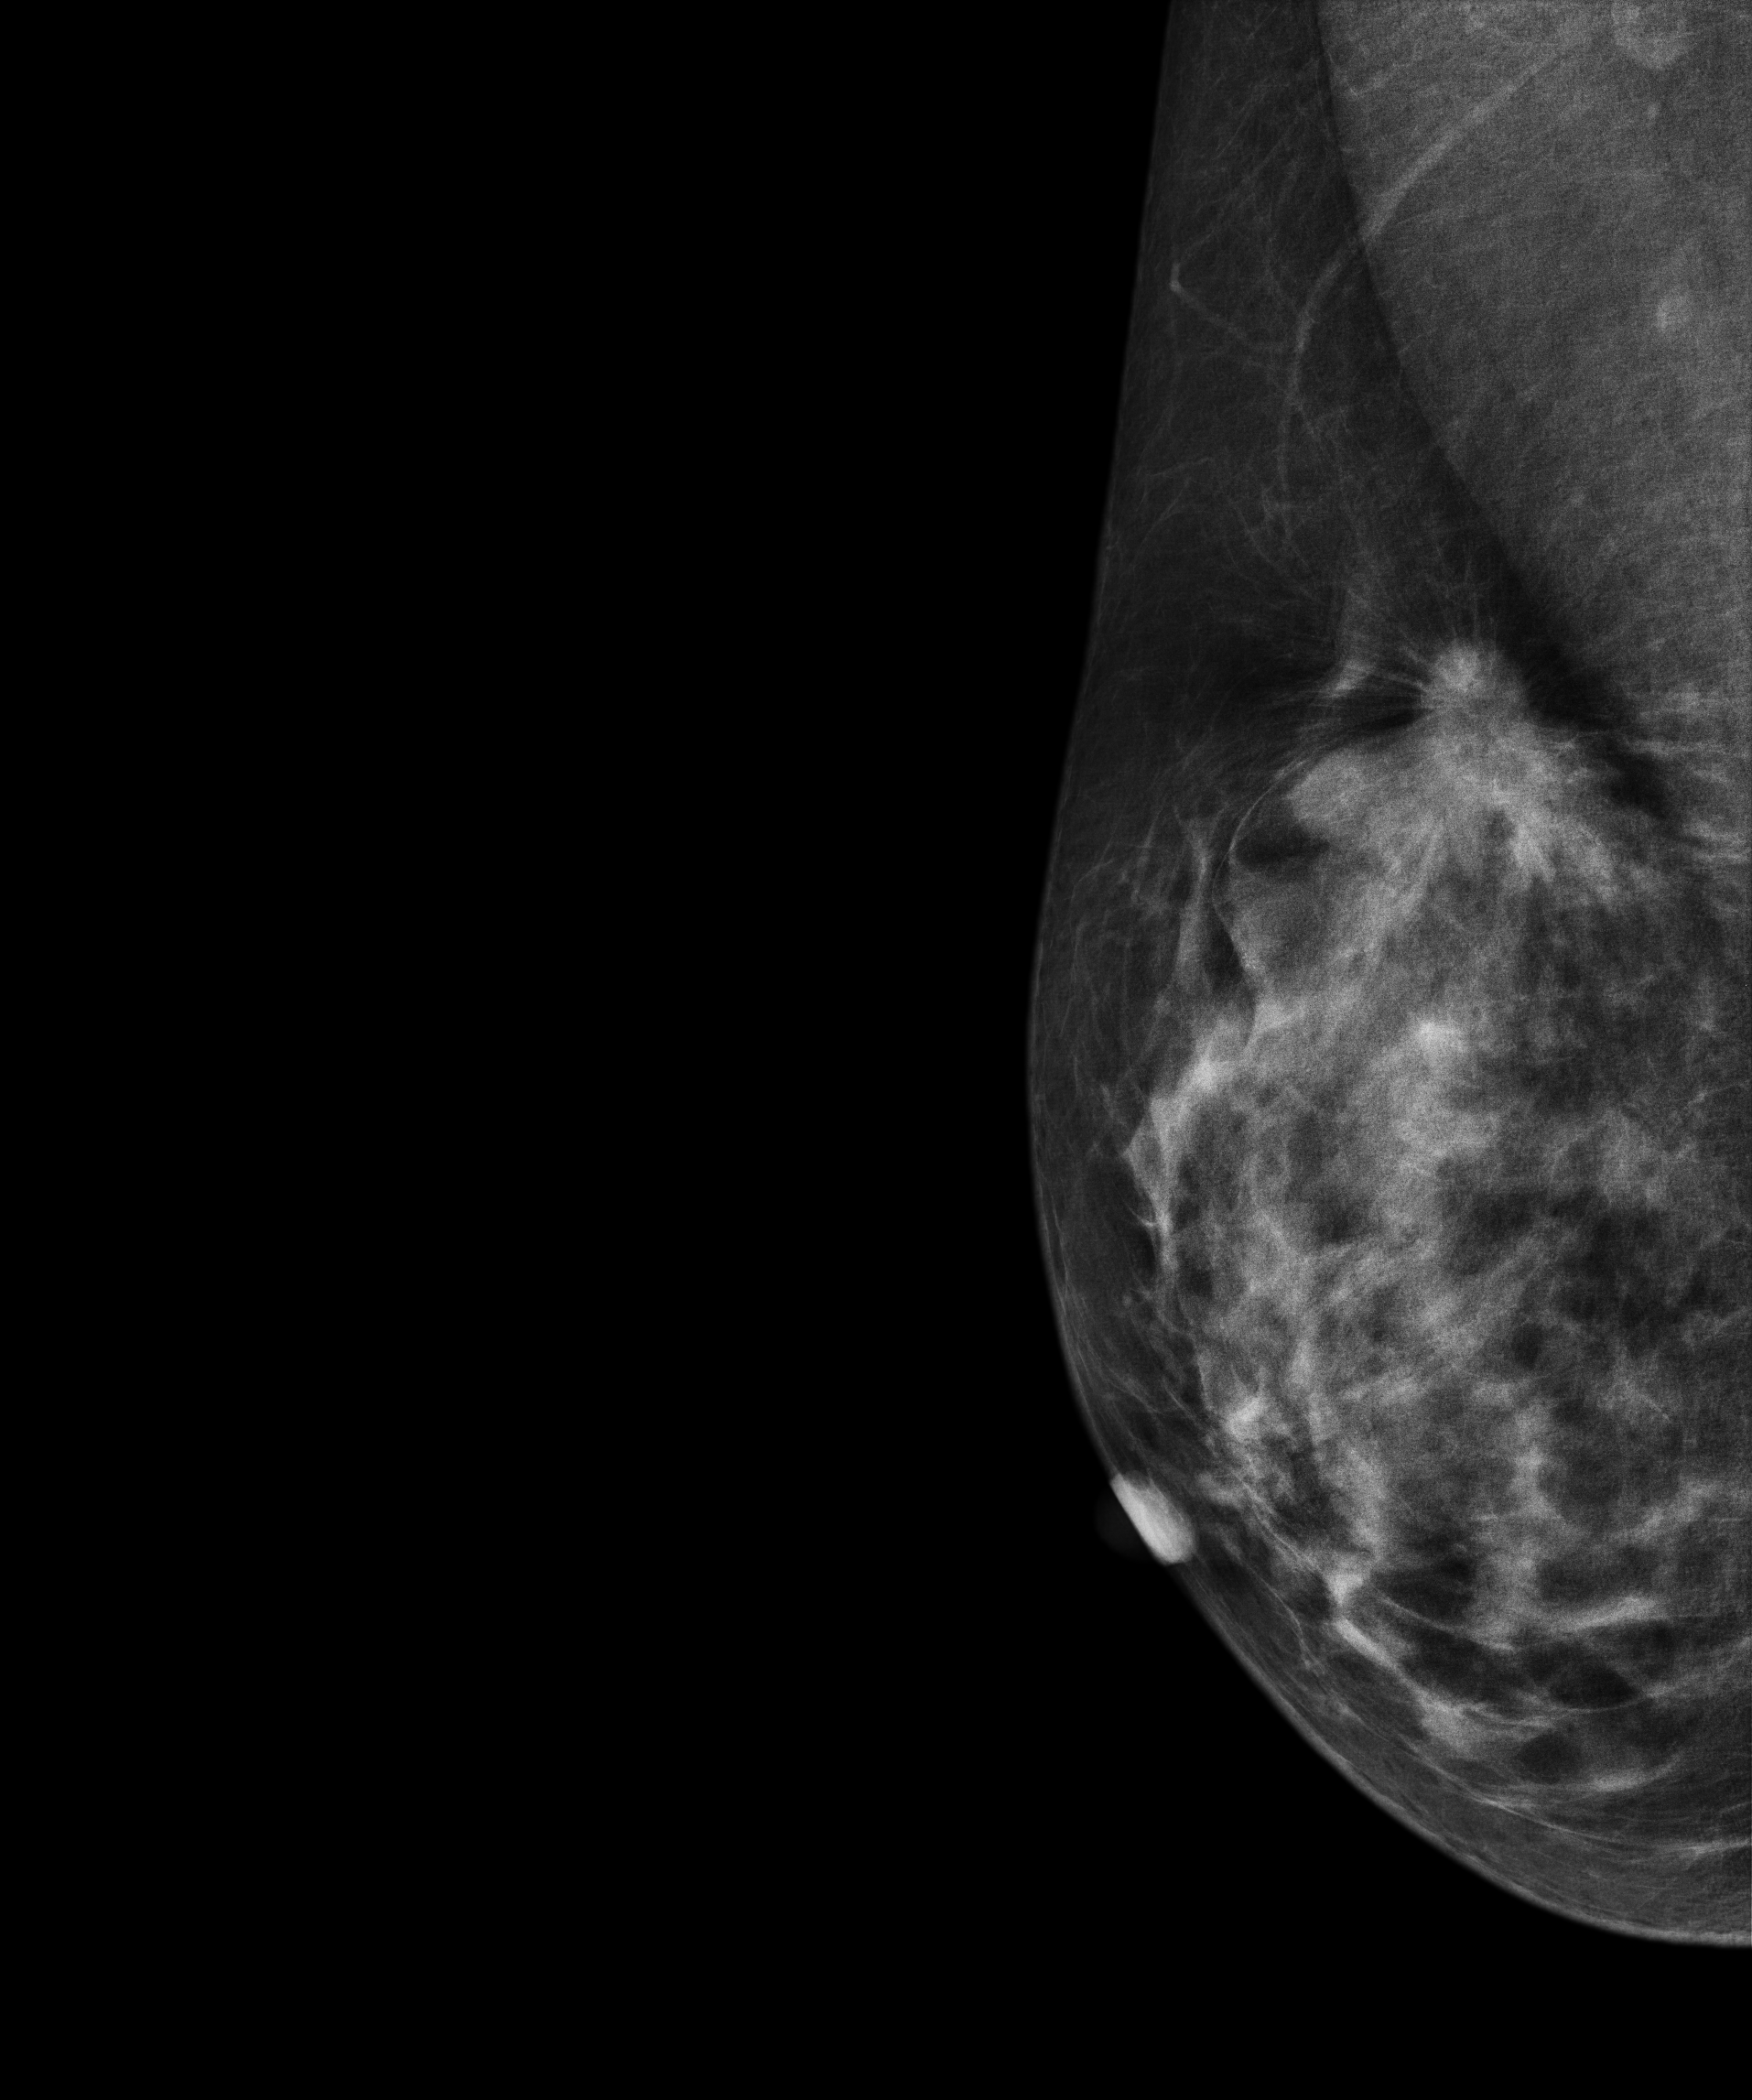
Mammogram, right breast, medio-lateral oblique view. 43 y/o patient.
This breast has a mass, biopsy-proven malignant.